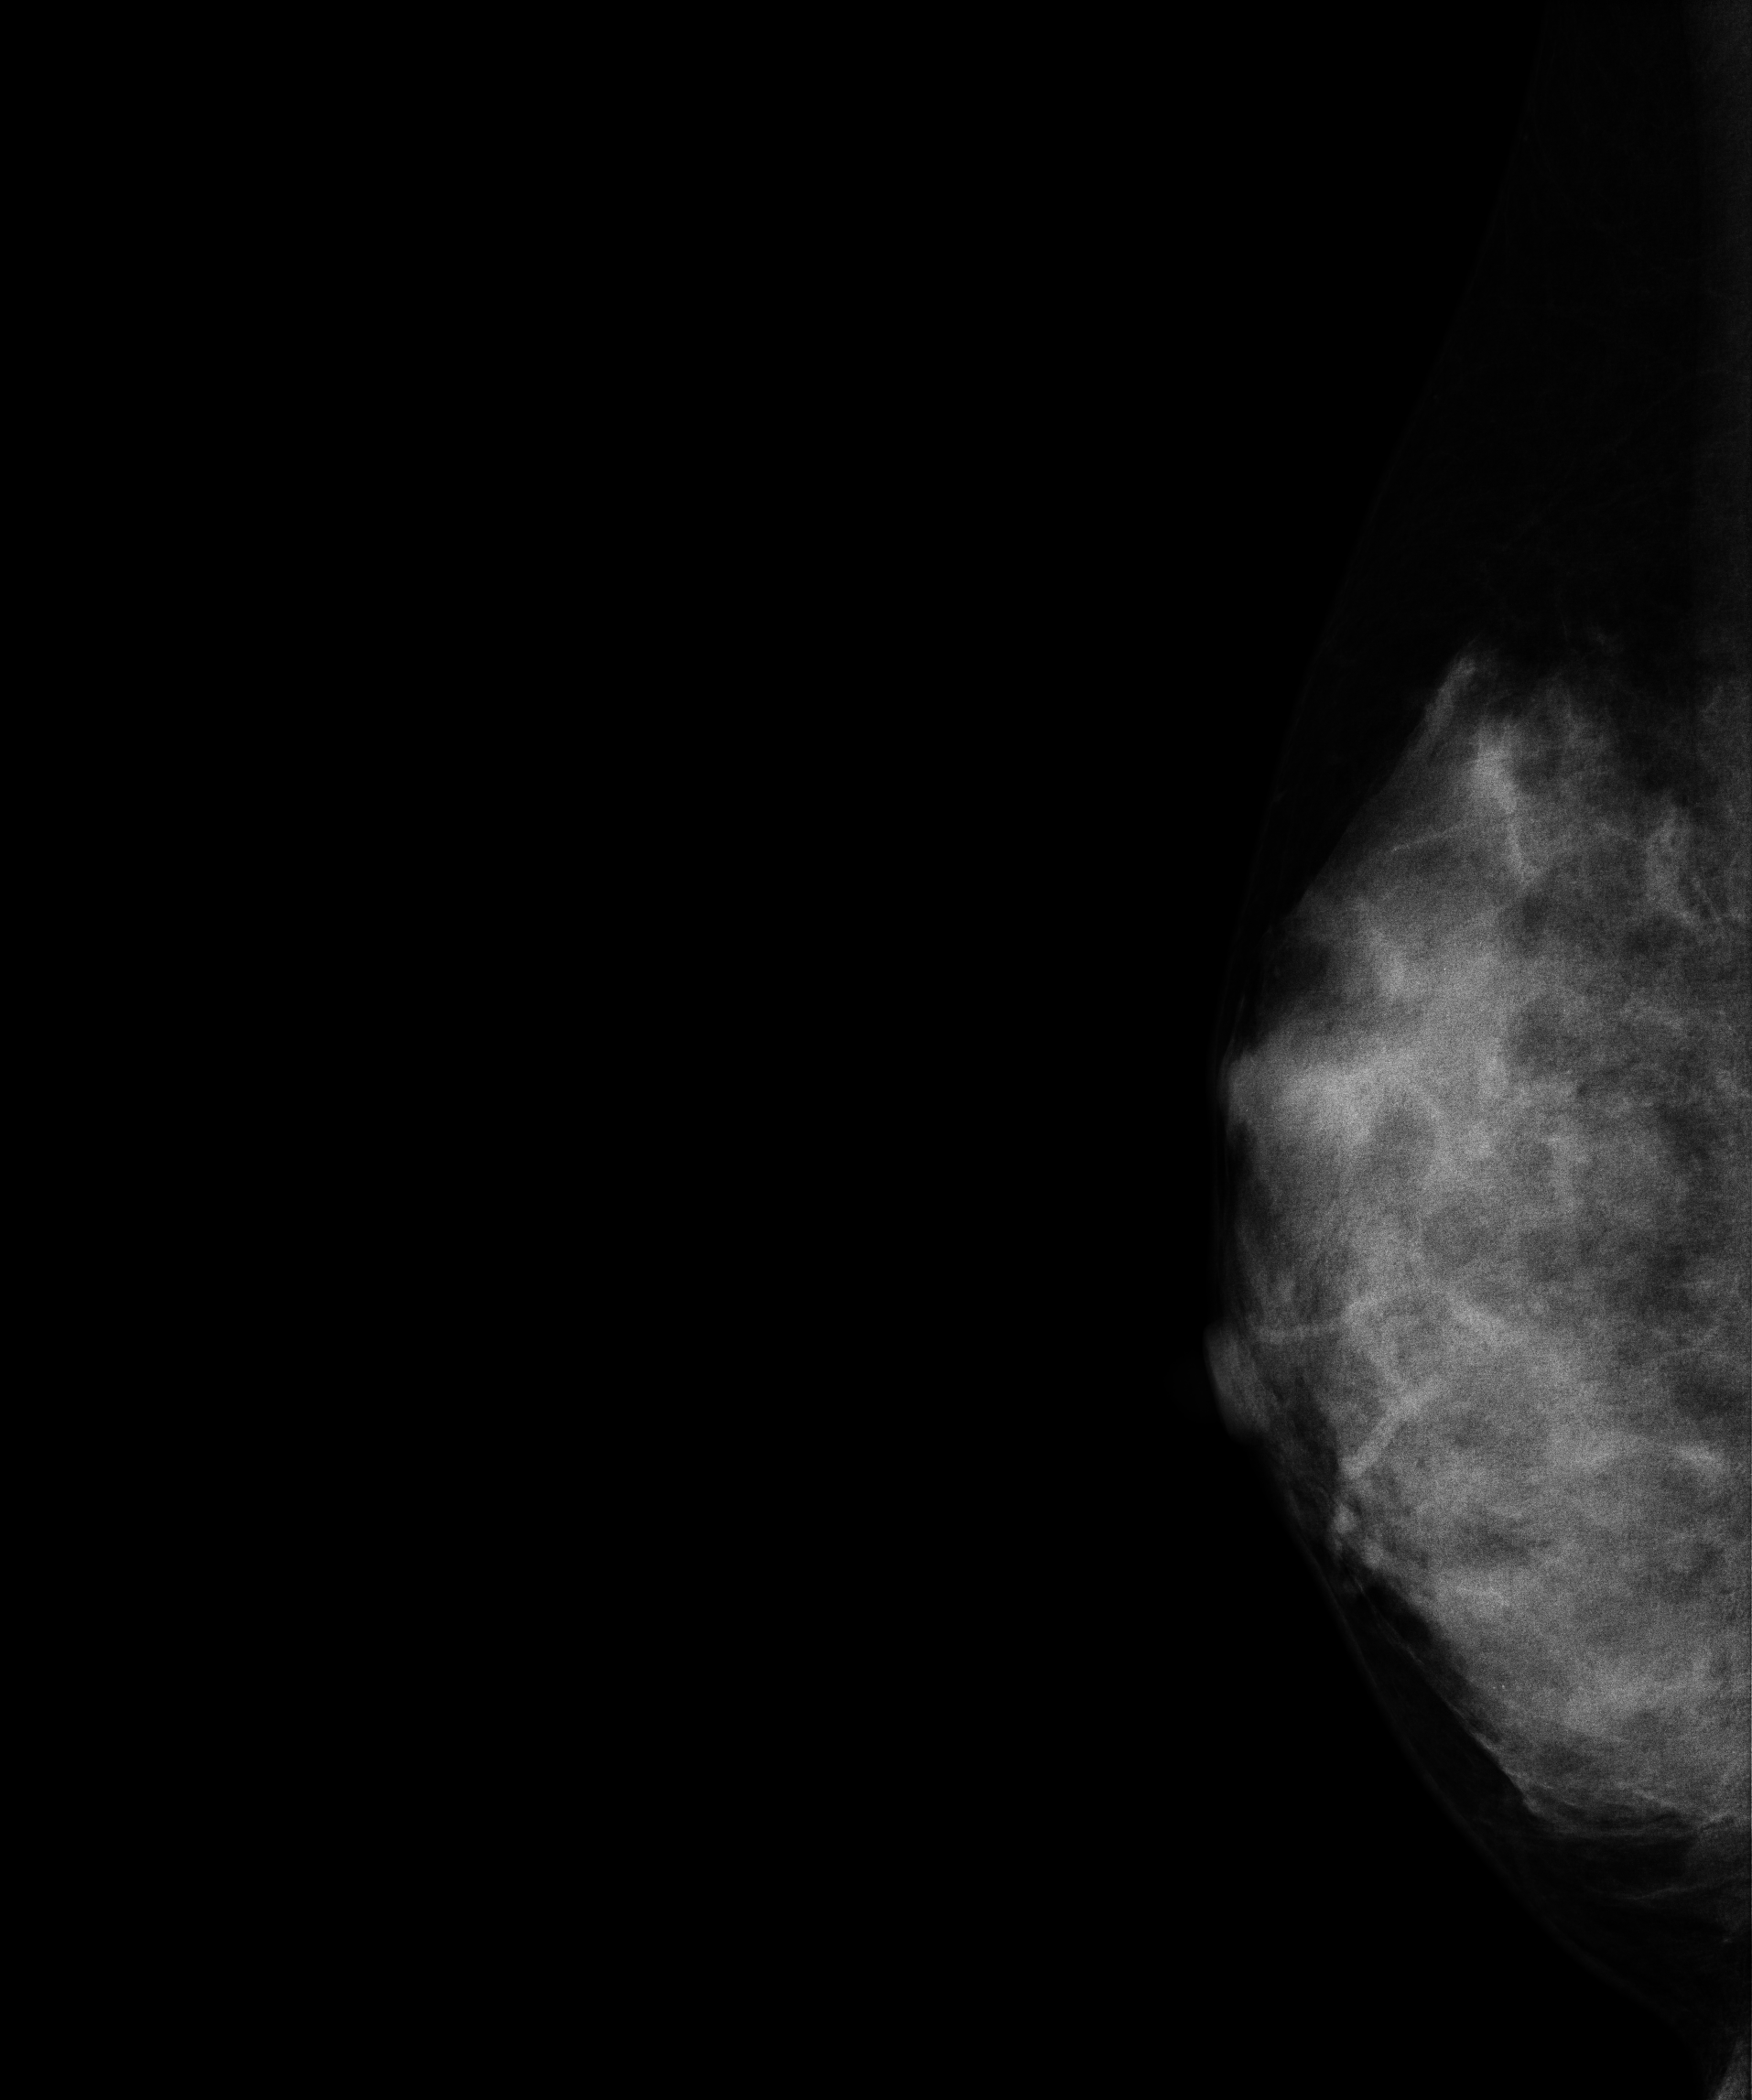
MLO mammogram of the right breast. Patient age 34.
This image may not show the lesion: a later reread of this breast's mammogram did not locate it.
This breast has a mass, biopsy-confirmed benign.